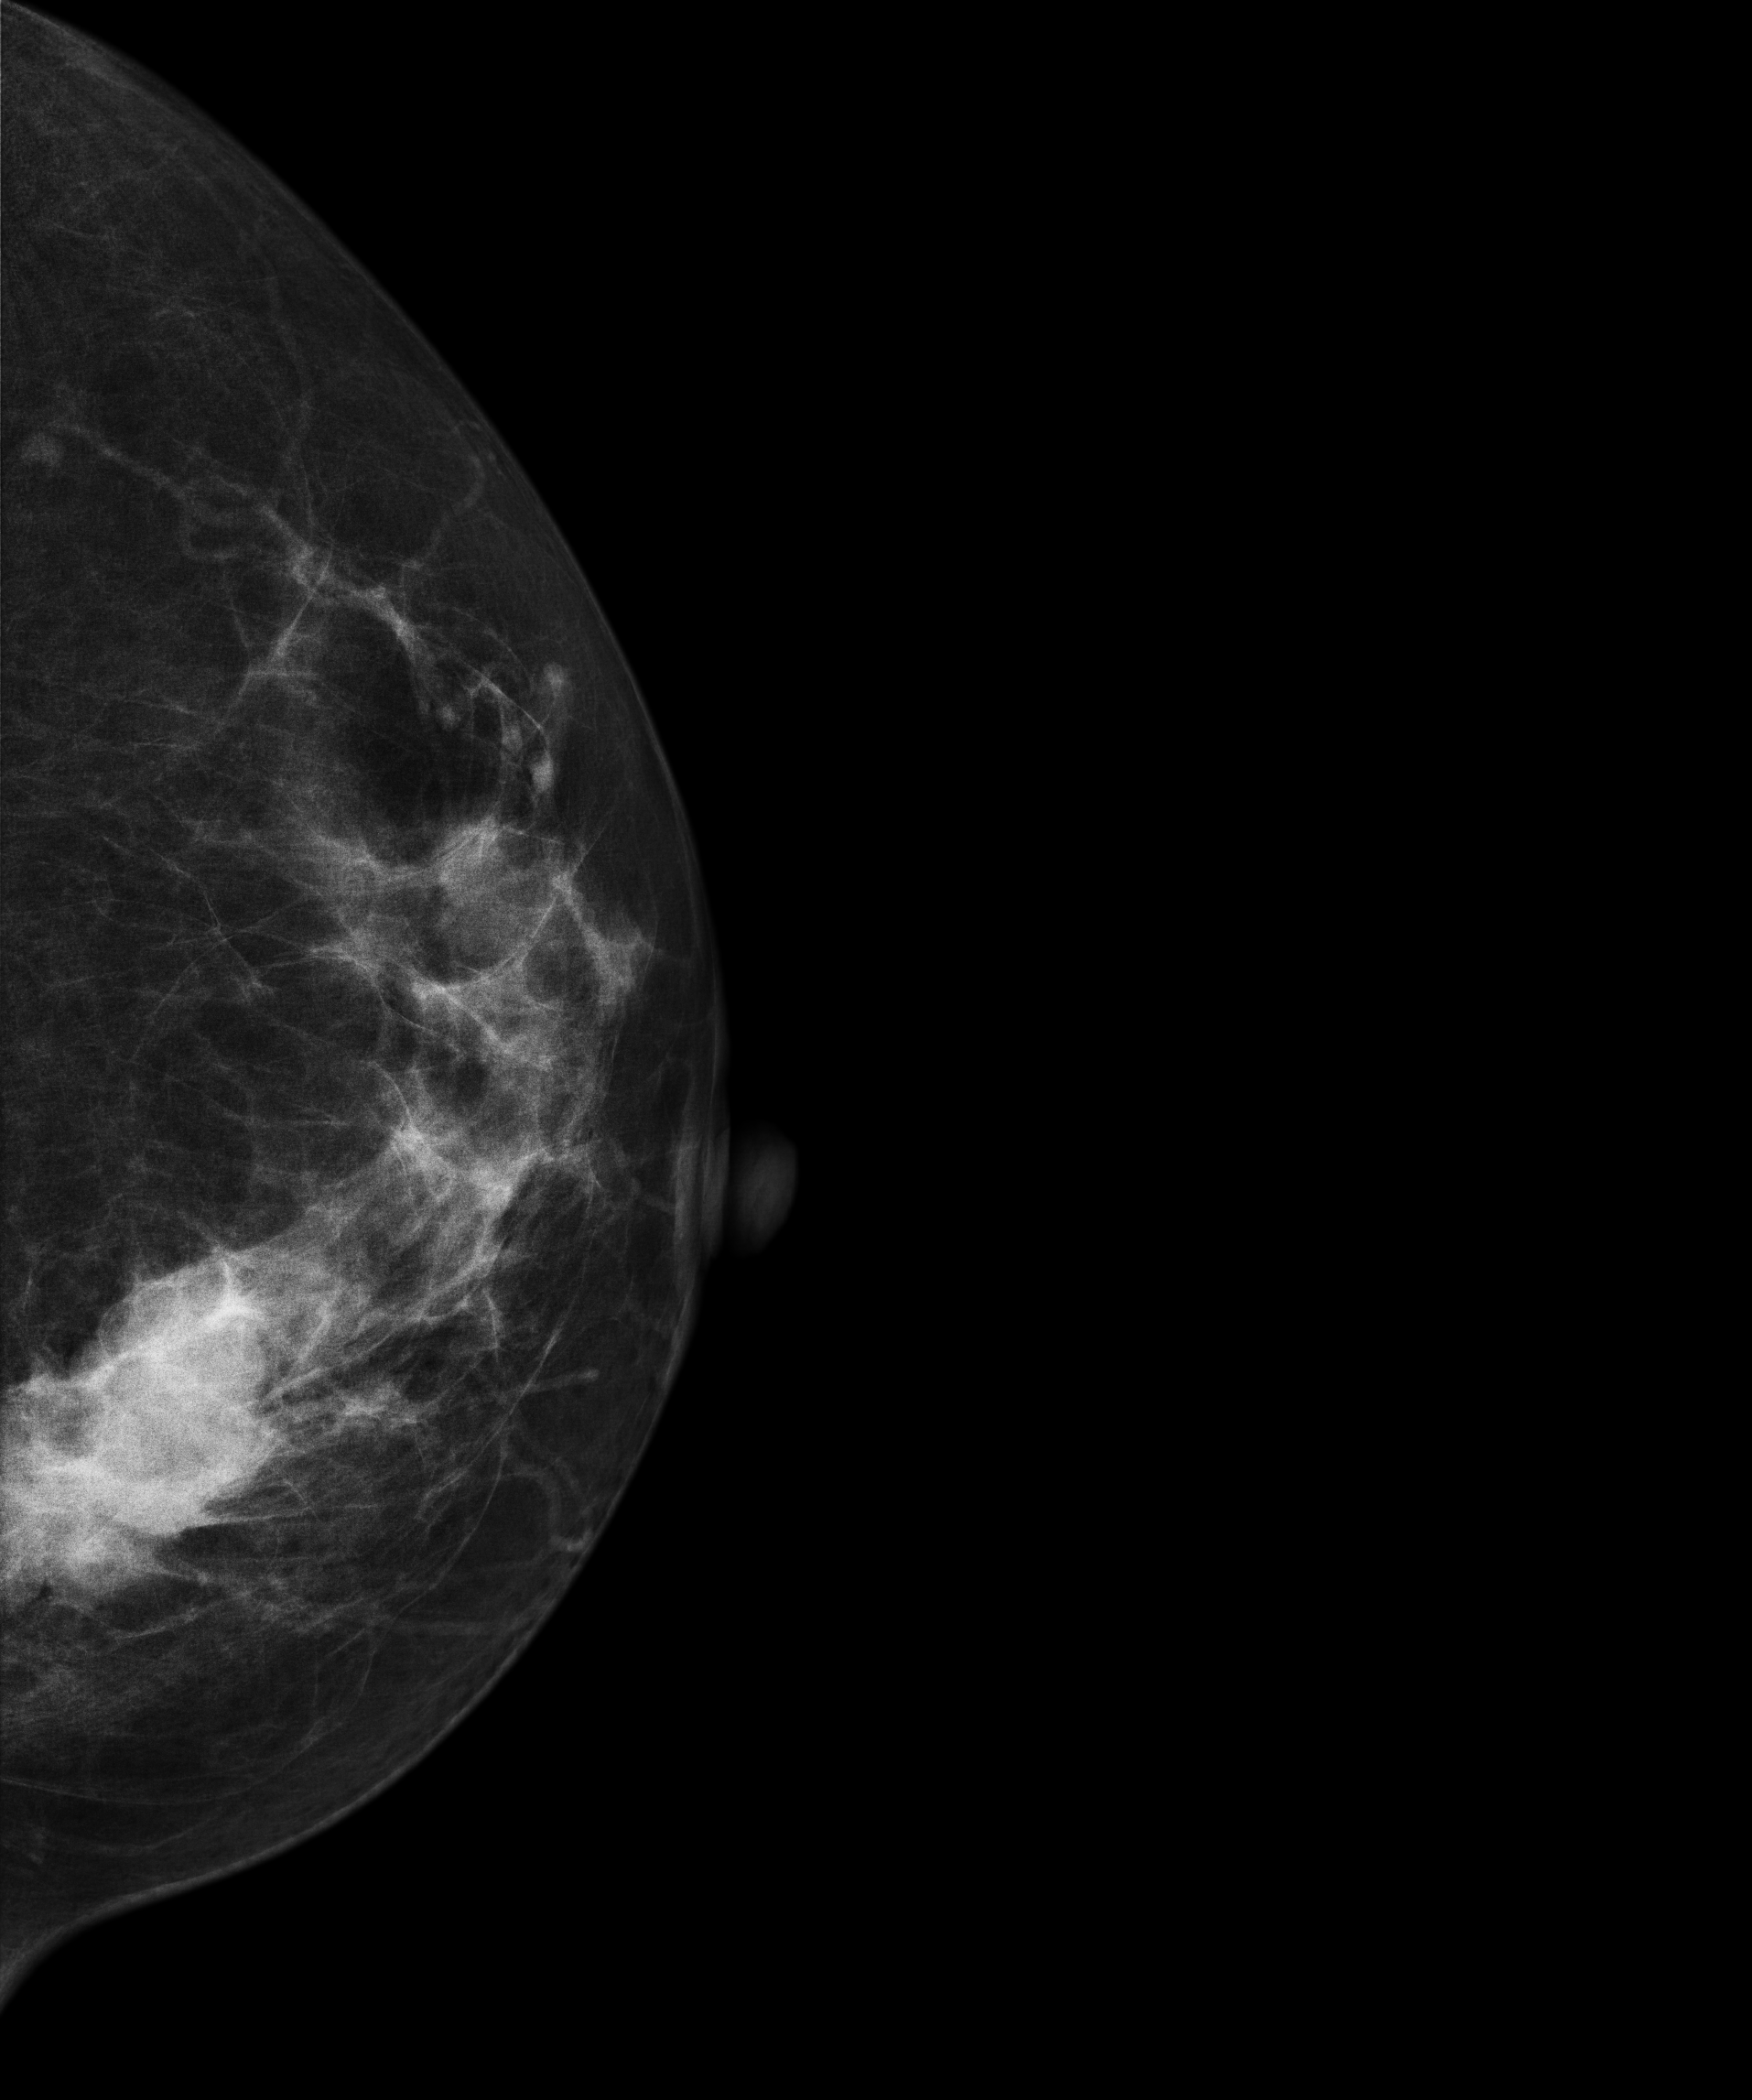
Left-breast mammogram, CC. 62 y/o patient.
This breast has a mass, histologically confirmed malignant. Molecular subtype: luminal B.